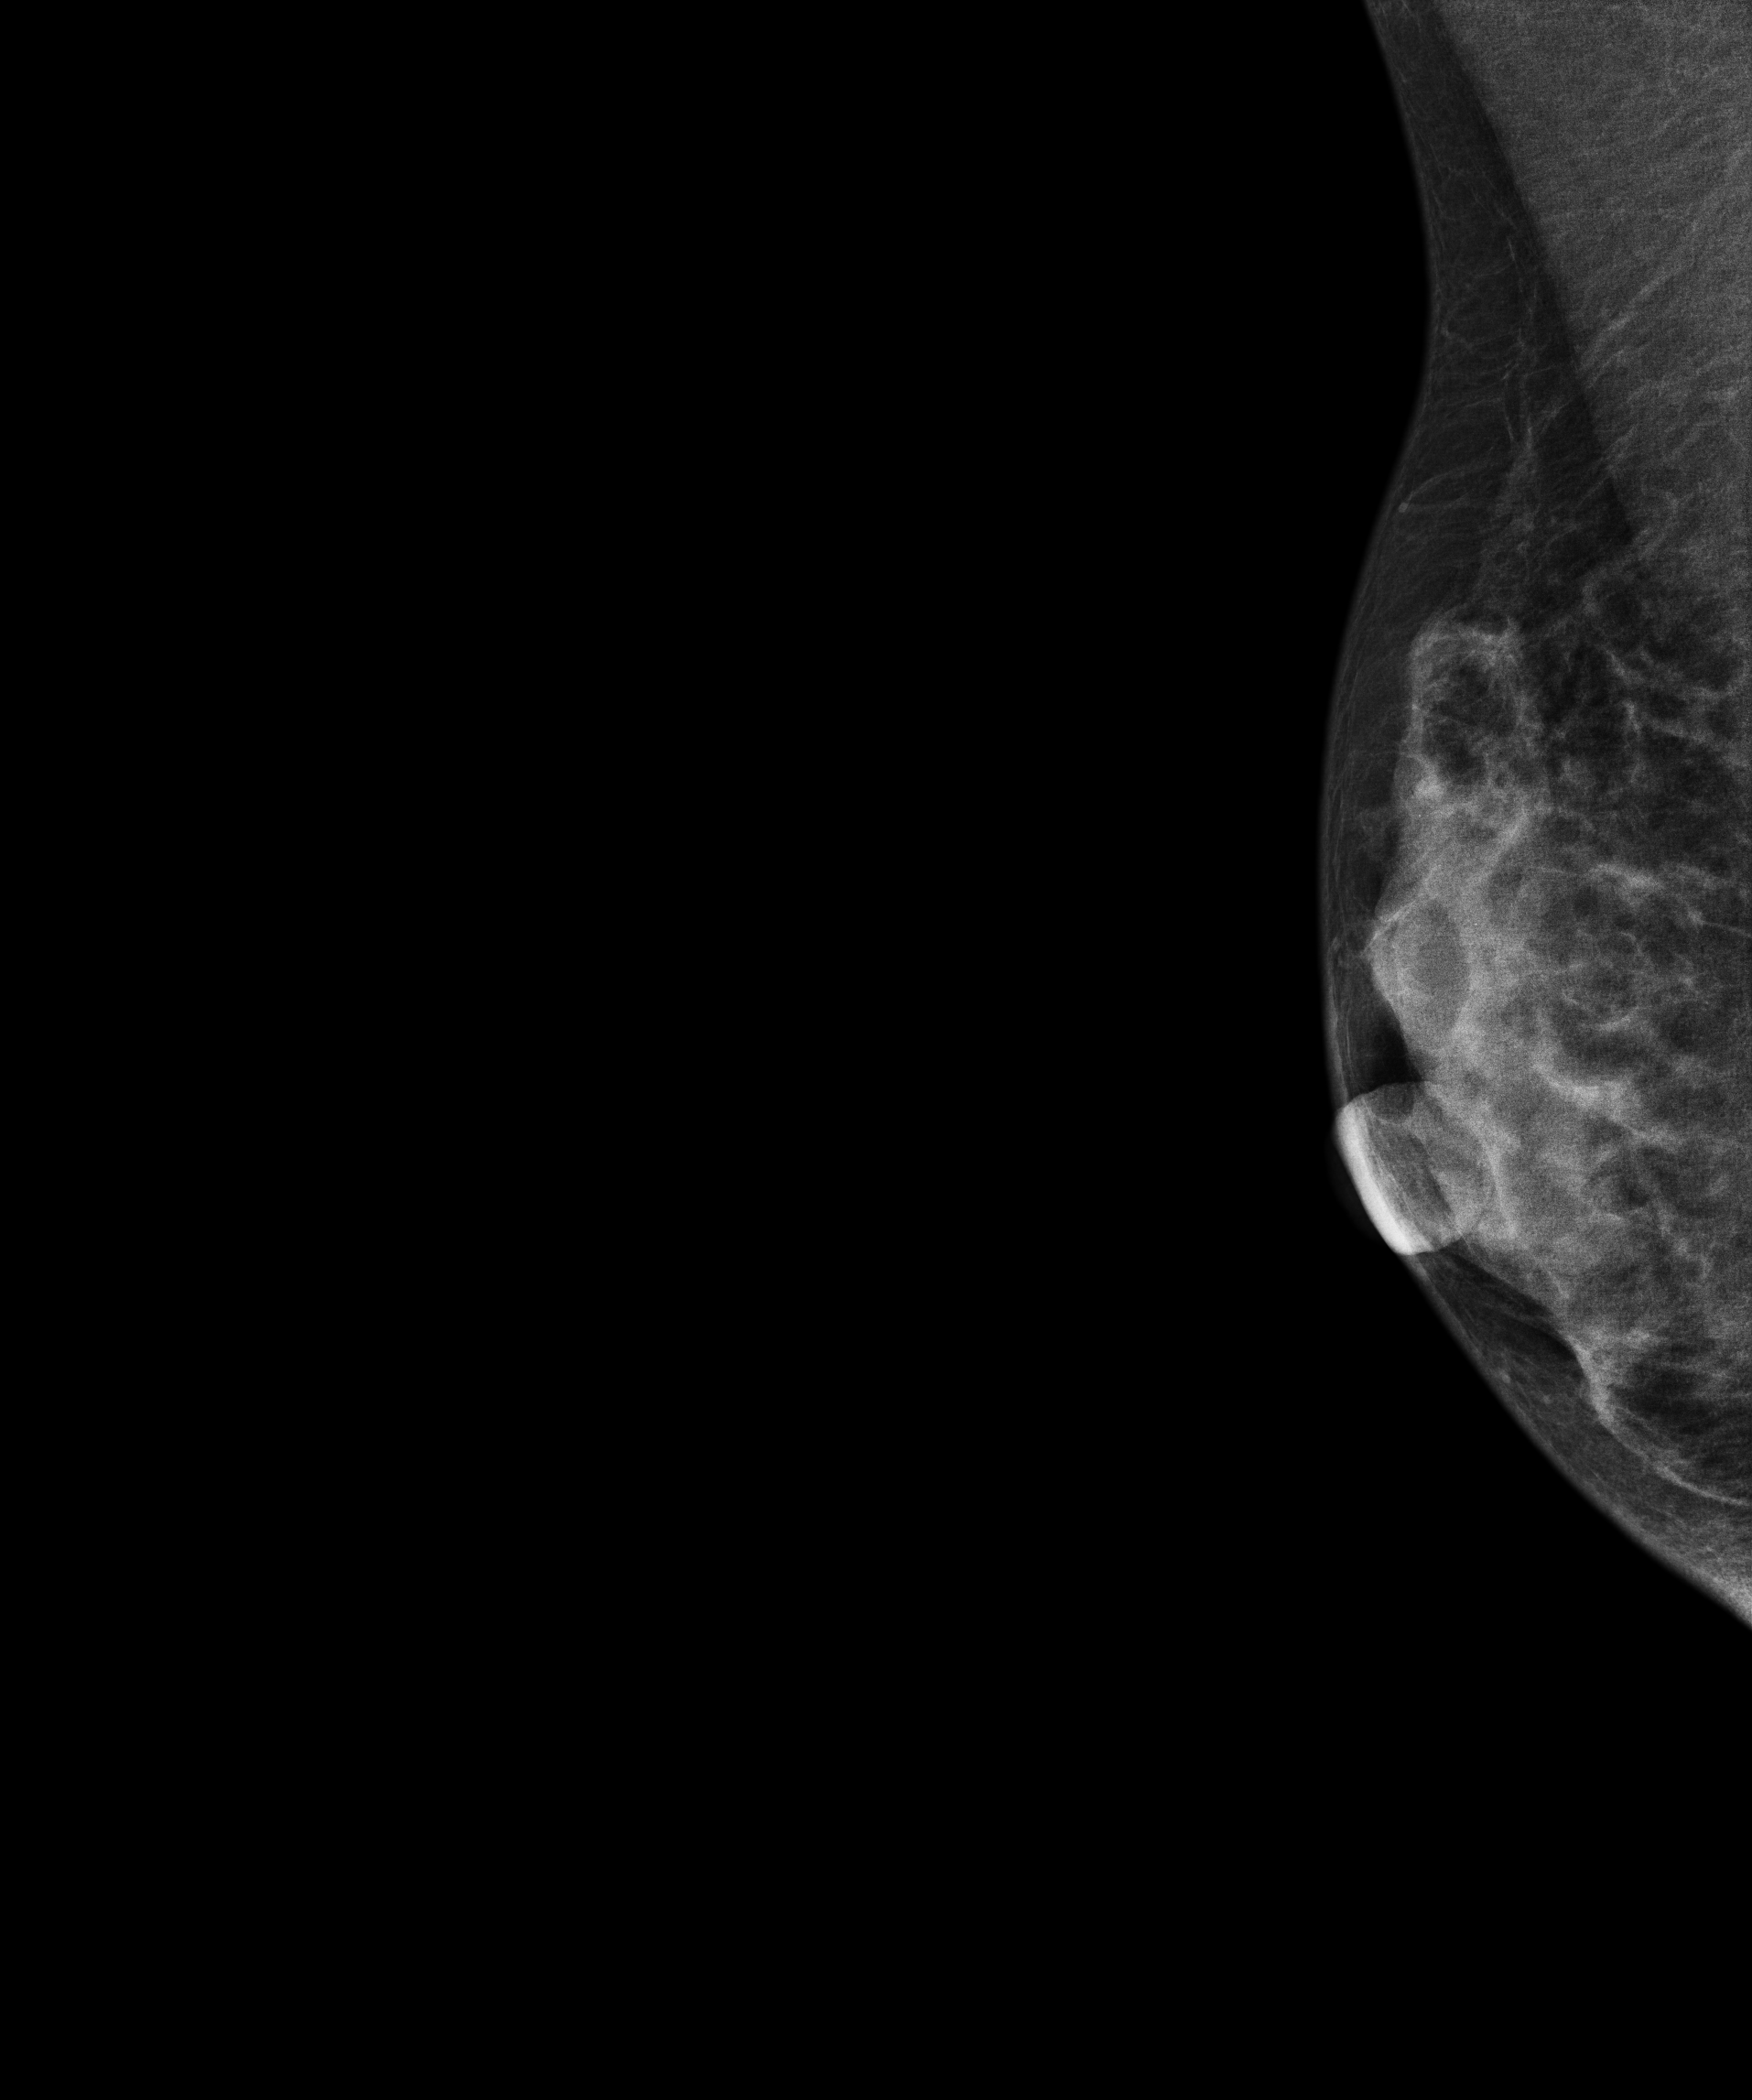
Digital mammography. Right breast, medio-lateral oblique projection. 35-year-old patient.
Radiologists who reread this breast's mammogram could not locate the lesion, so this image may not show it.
This breast has a mass and calcifications, biopsy-proven benign.